CC mammogram of the left breast. 33 y/o patient.
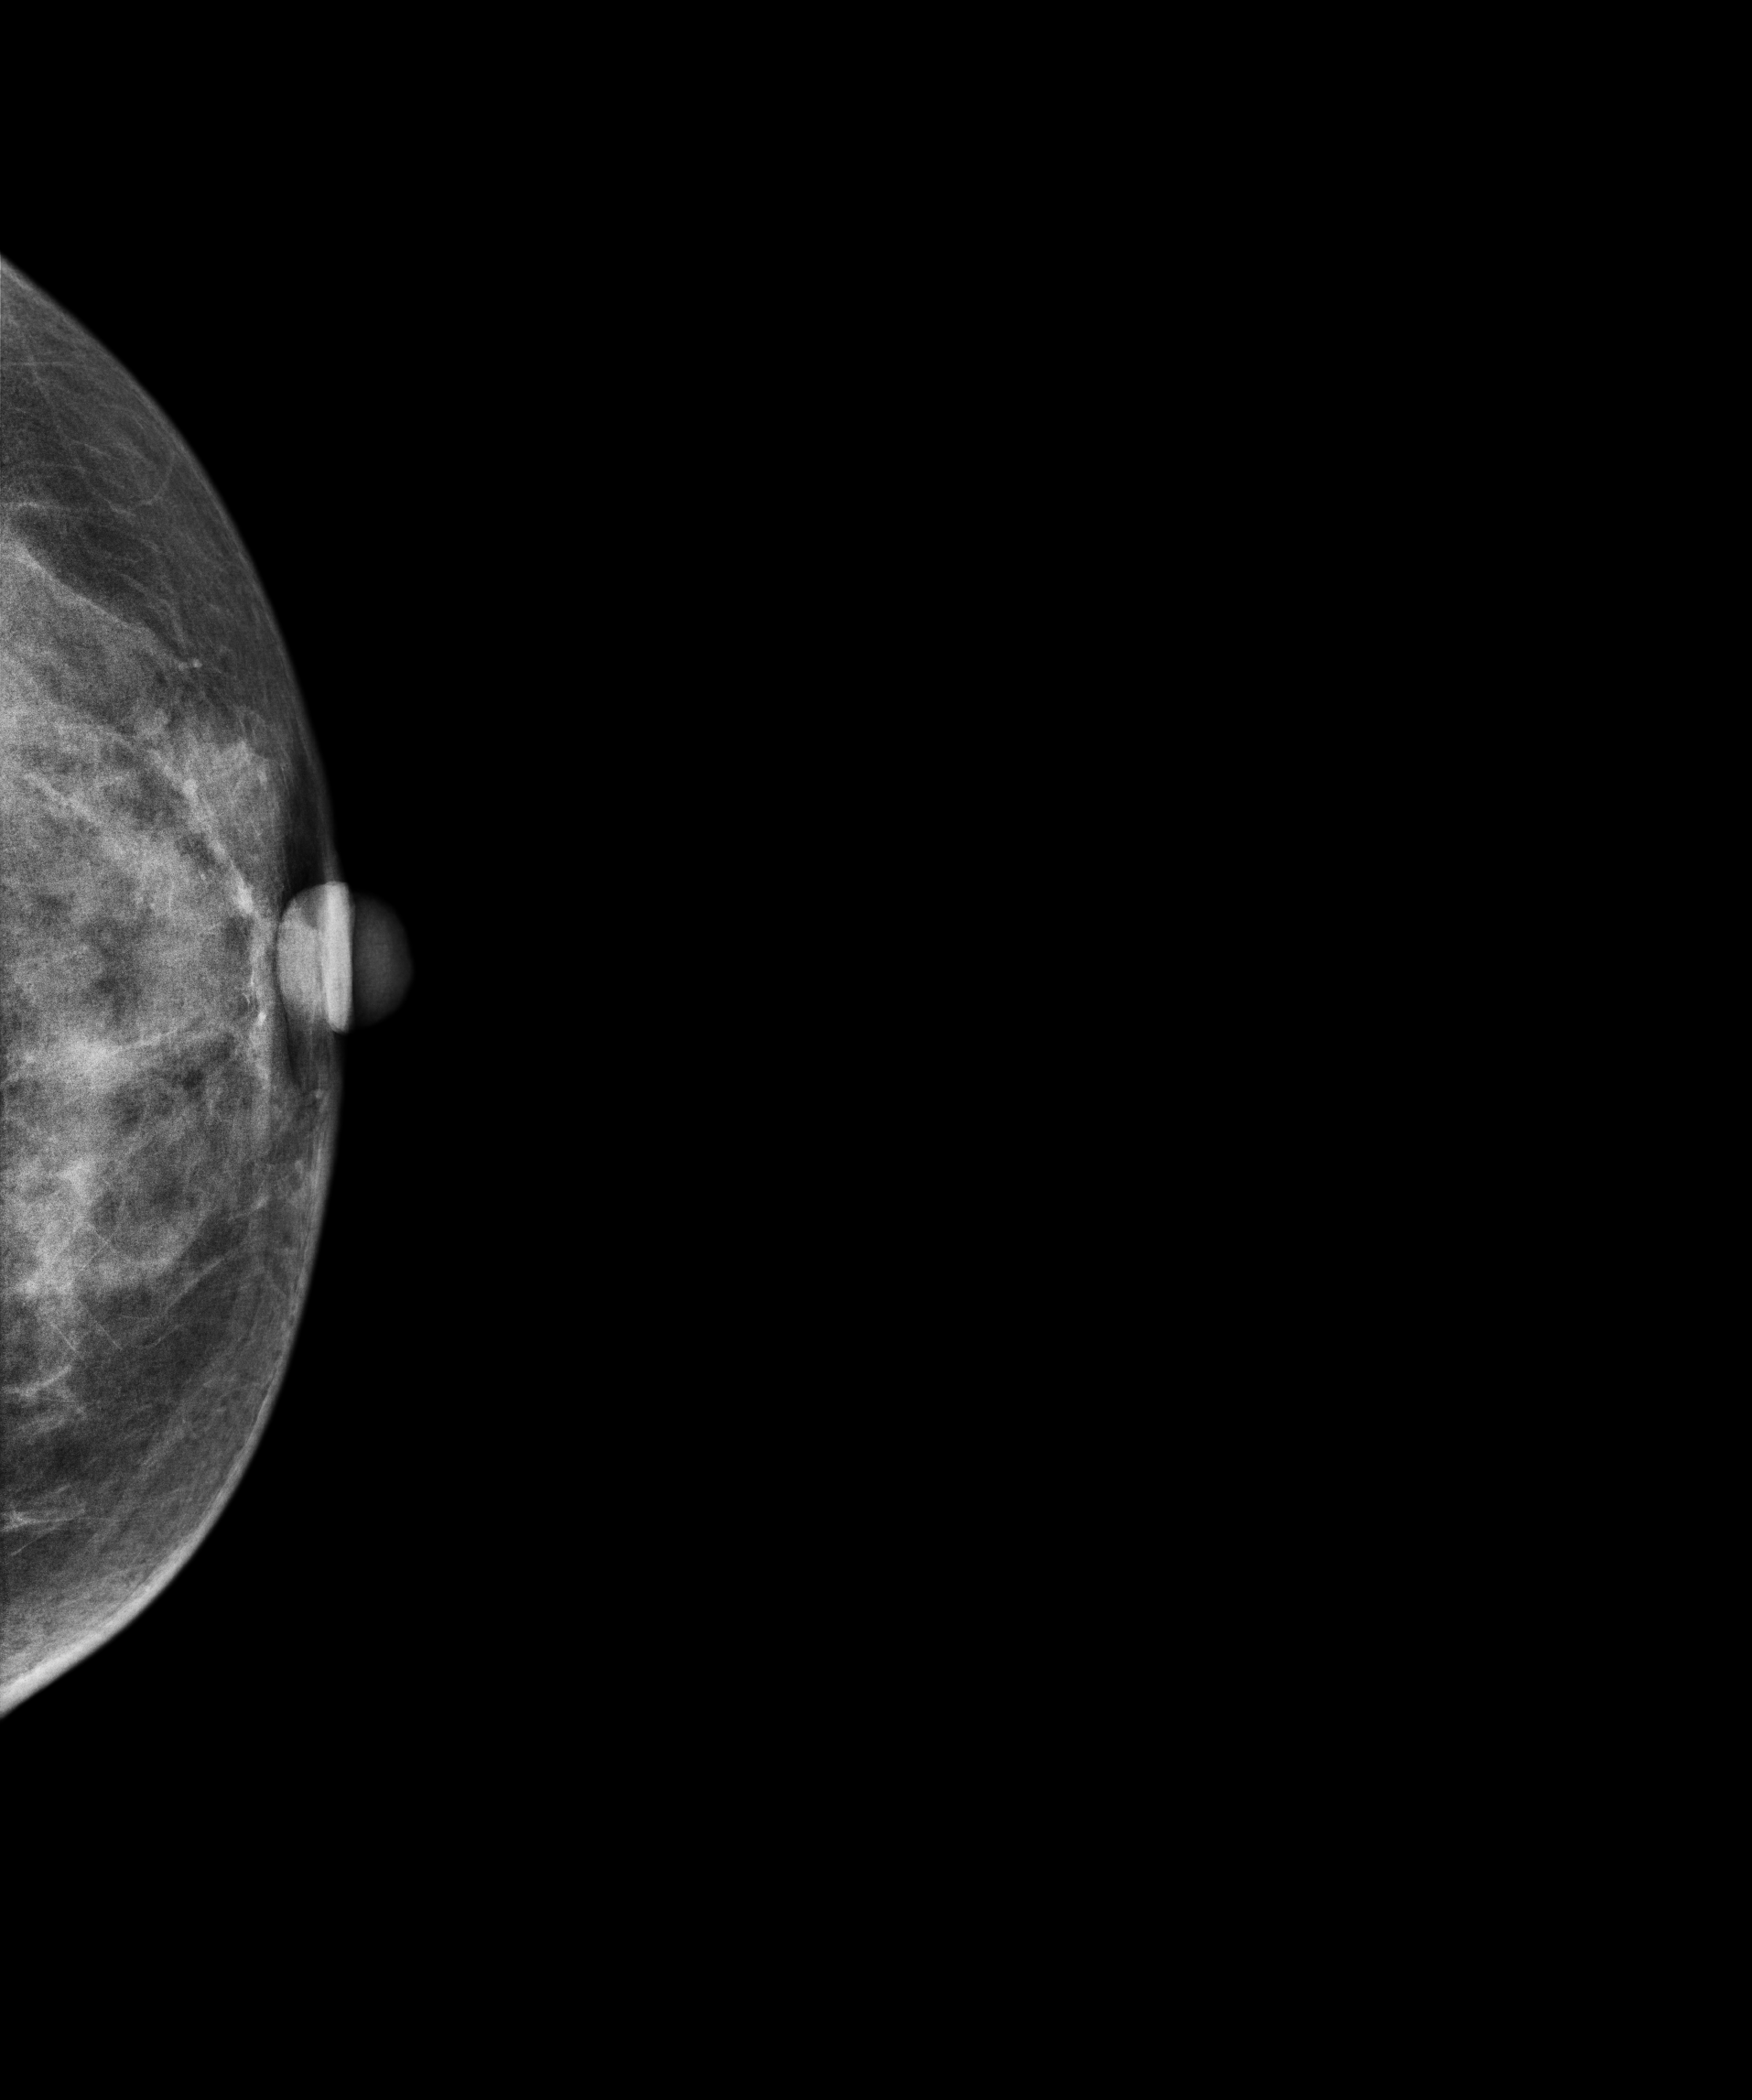
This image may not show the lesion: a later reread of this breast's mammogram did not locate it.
This breast has a mass, biopsy-confirmed benign.